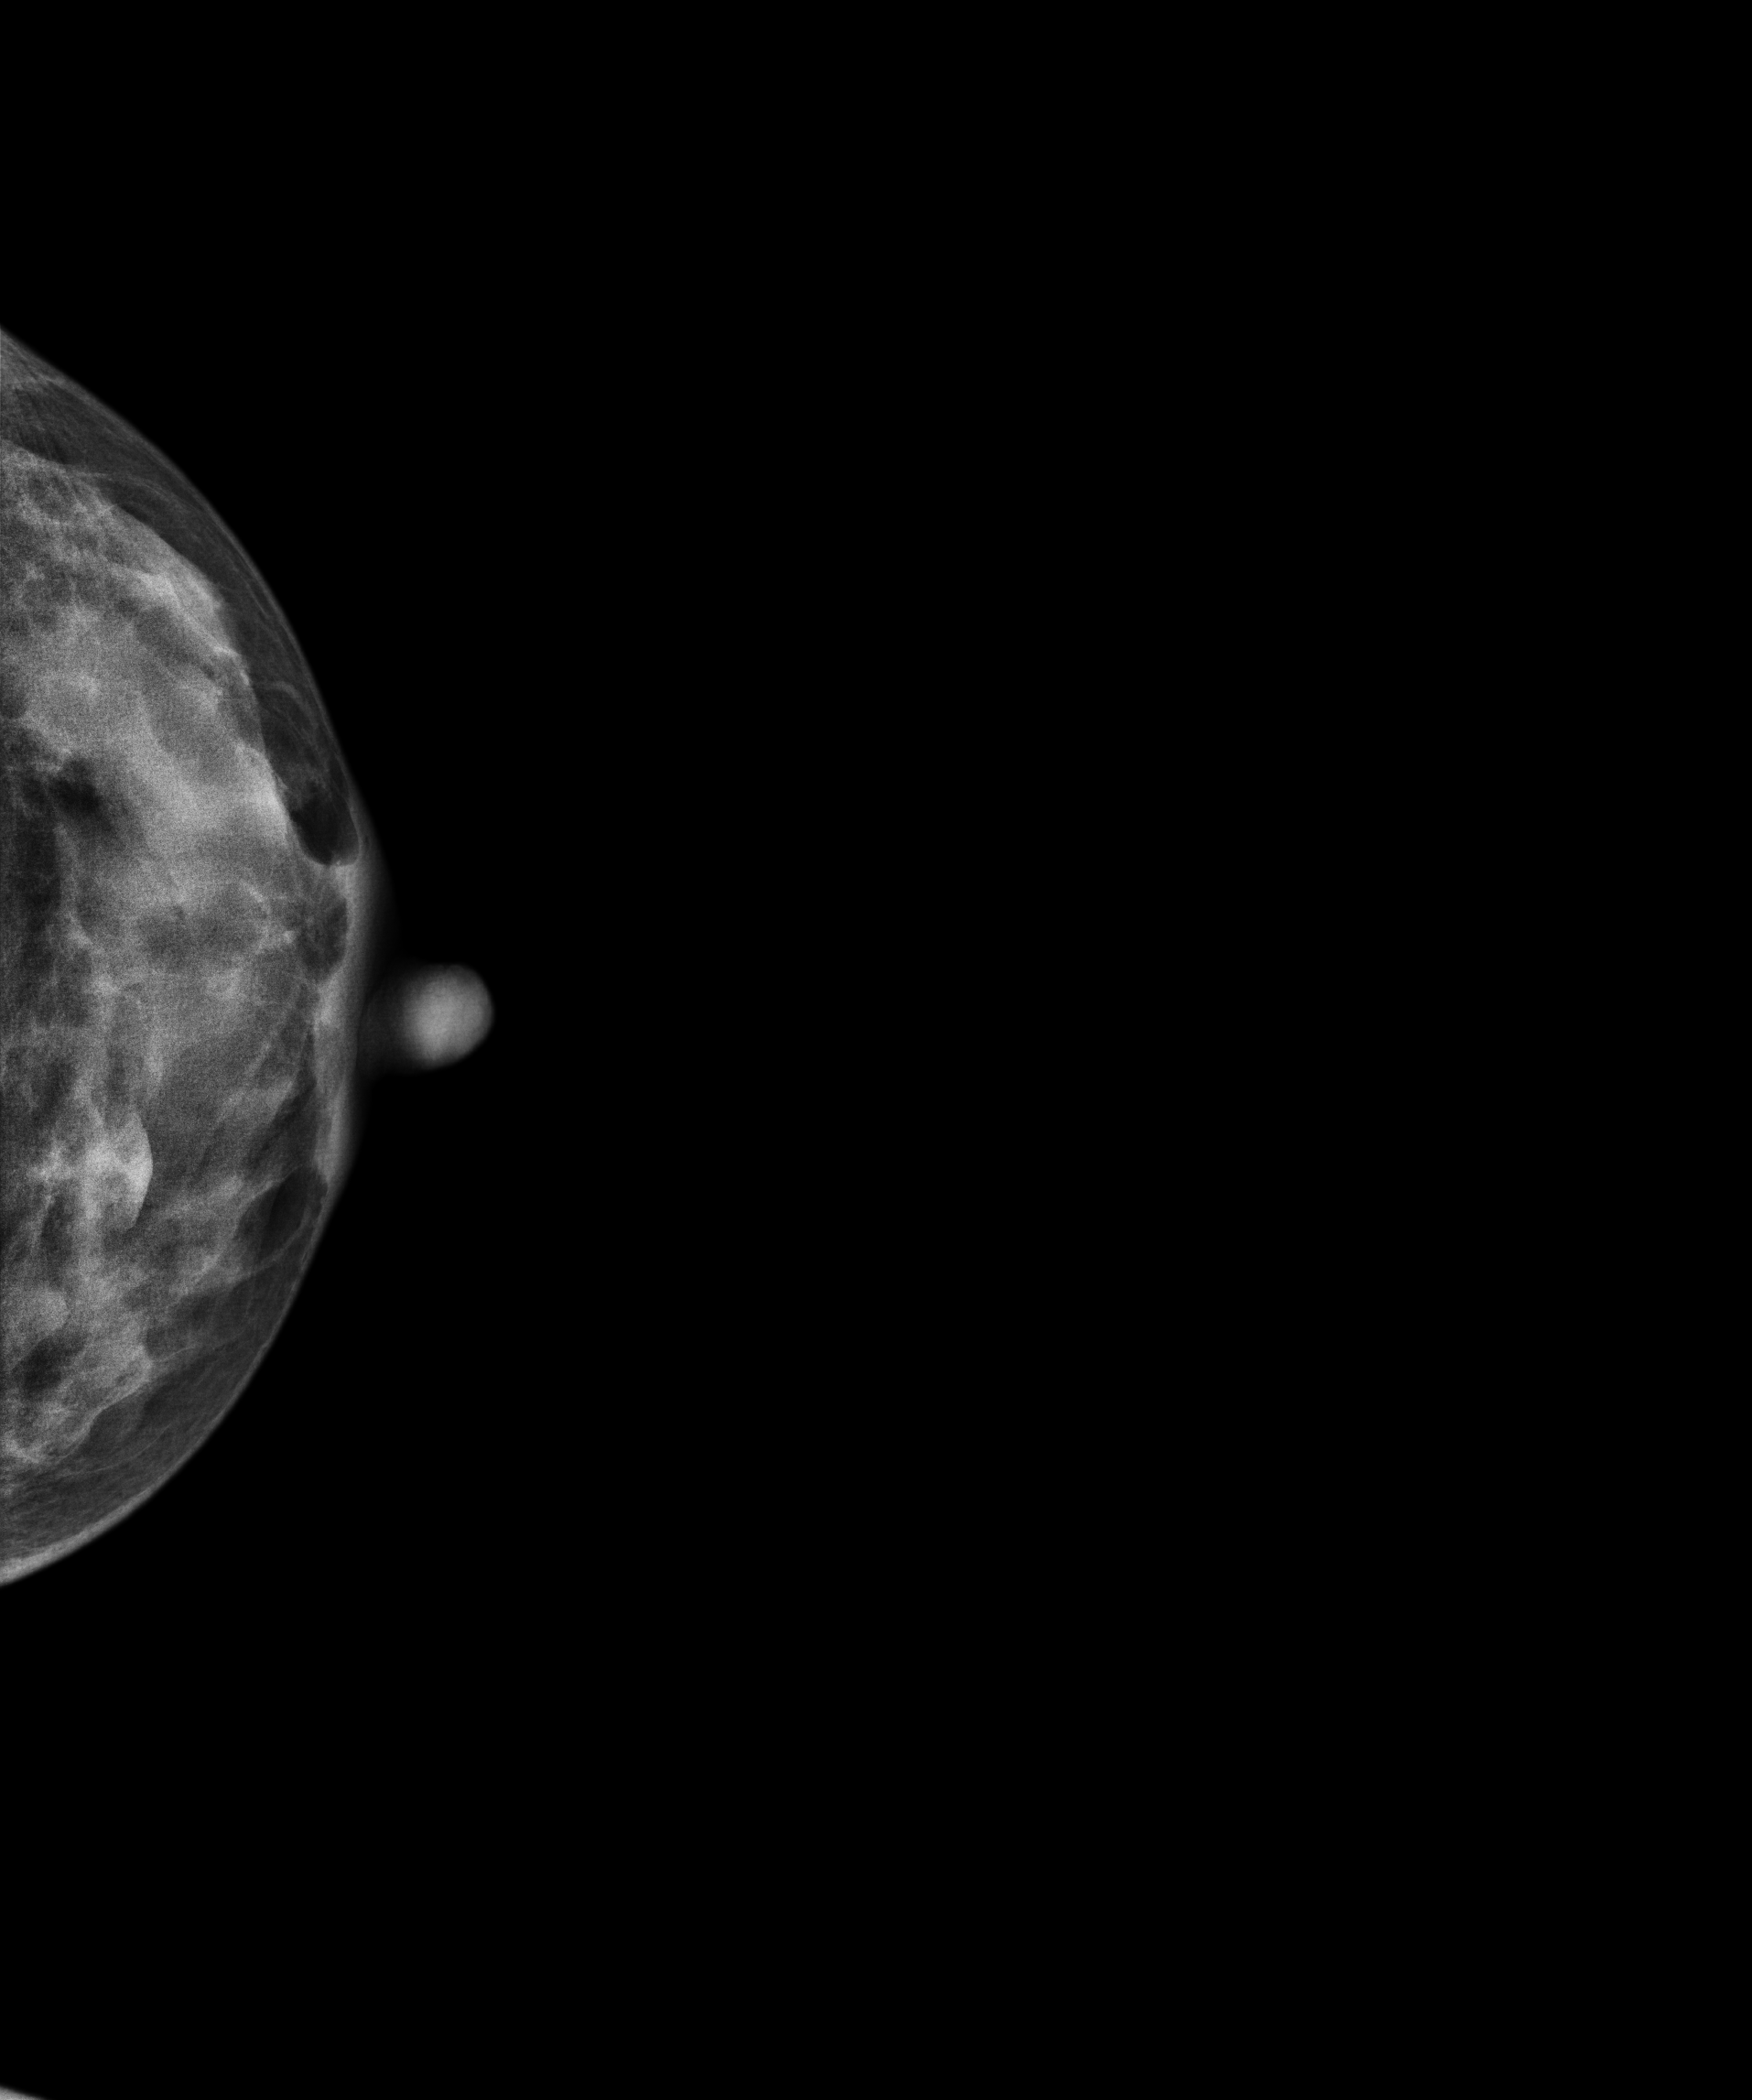
Mammogram — left CC. 39-year-old patient.
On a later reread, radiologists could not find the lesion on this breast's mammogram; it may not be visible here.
This breast has a mass, pathology-confirmed benign.